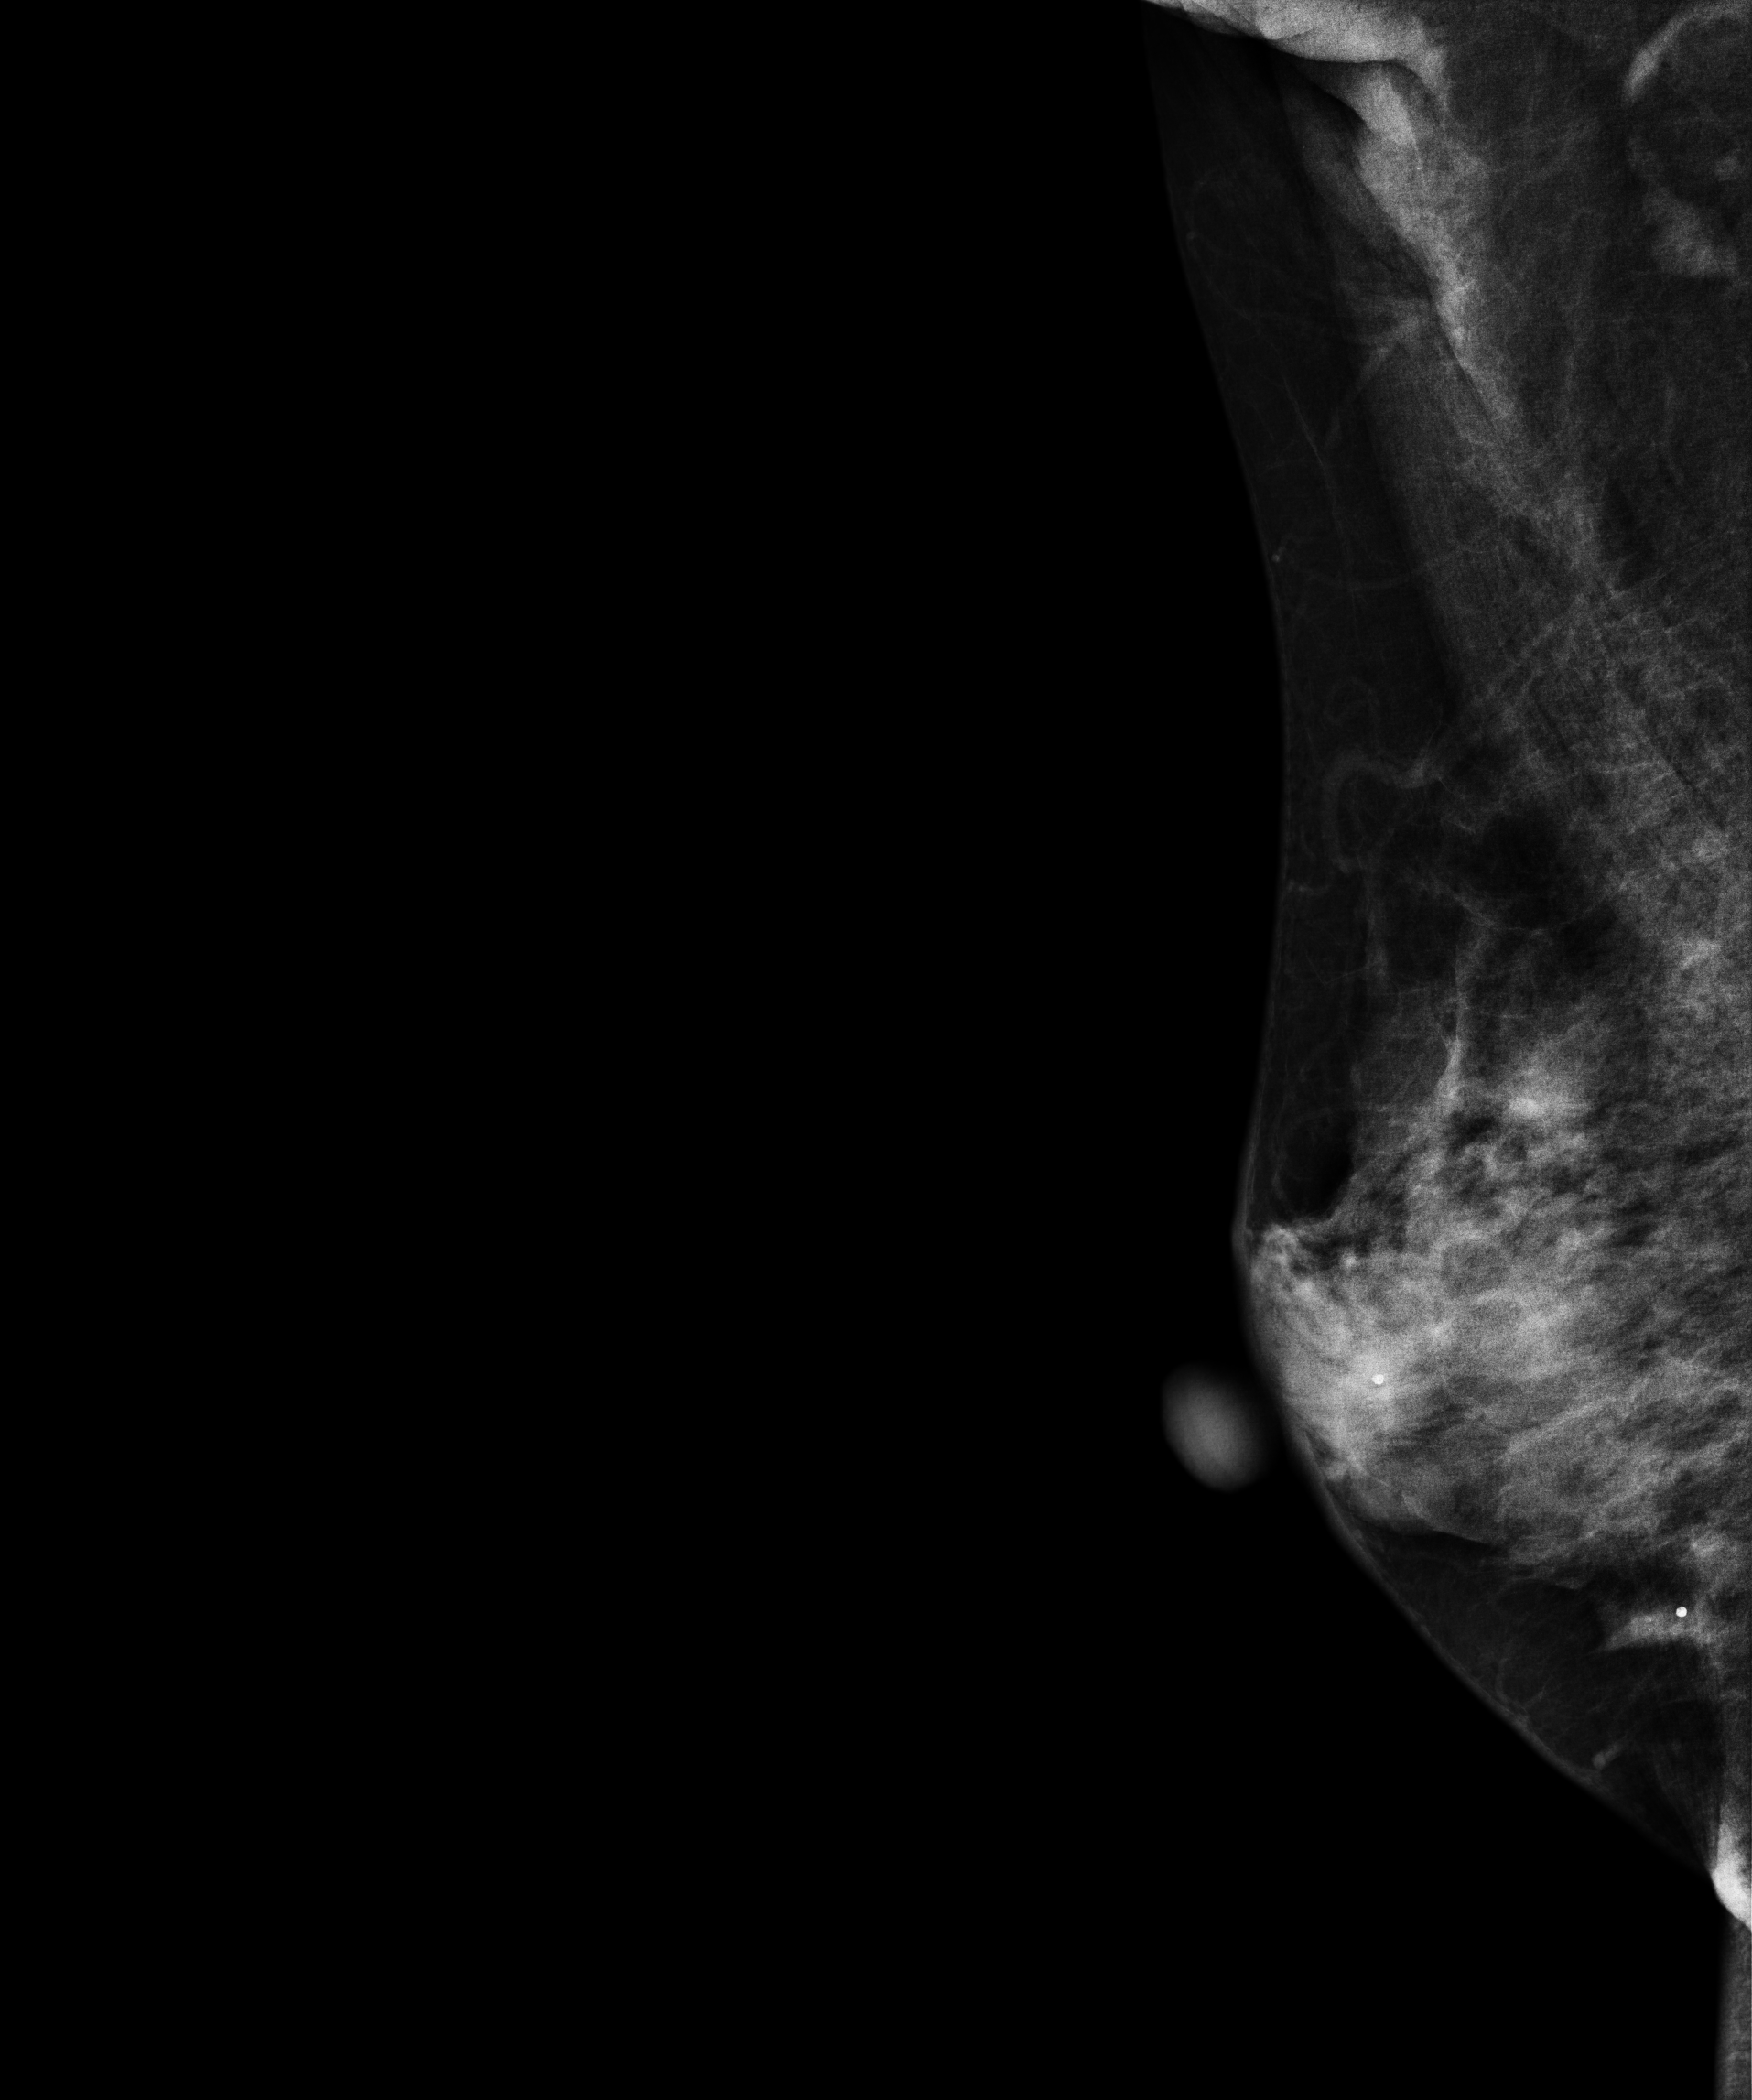
Right-breast mammogram, MLO. 54-year-old patient.
Contralateral breast — no documented abnormality on this side.